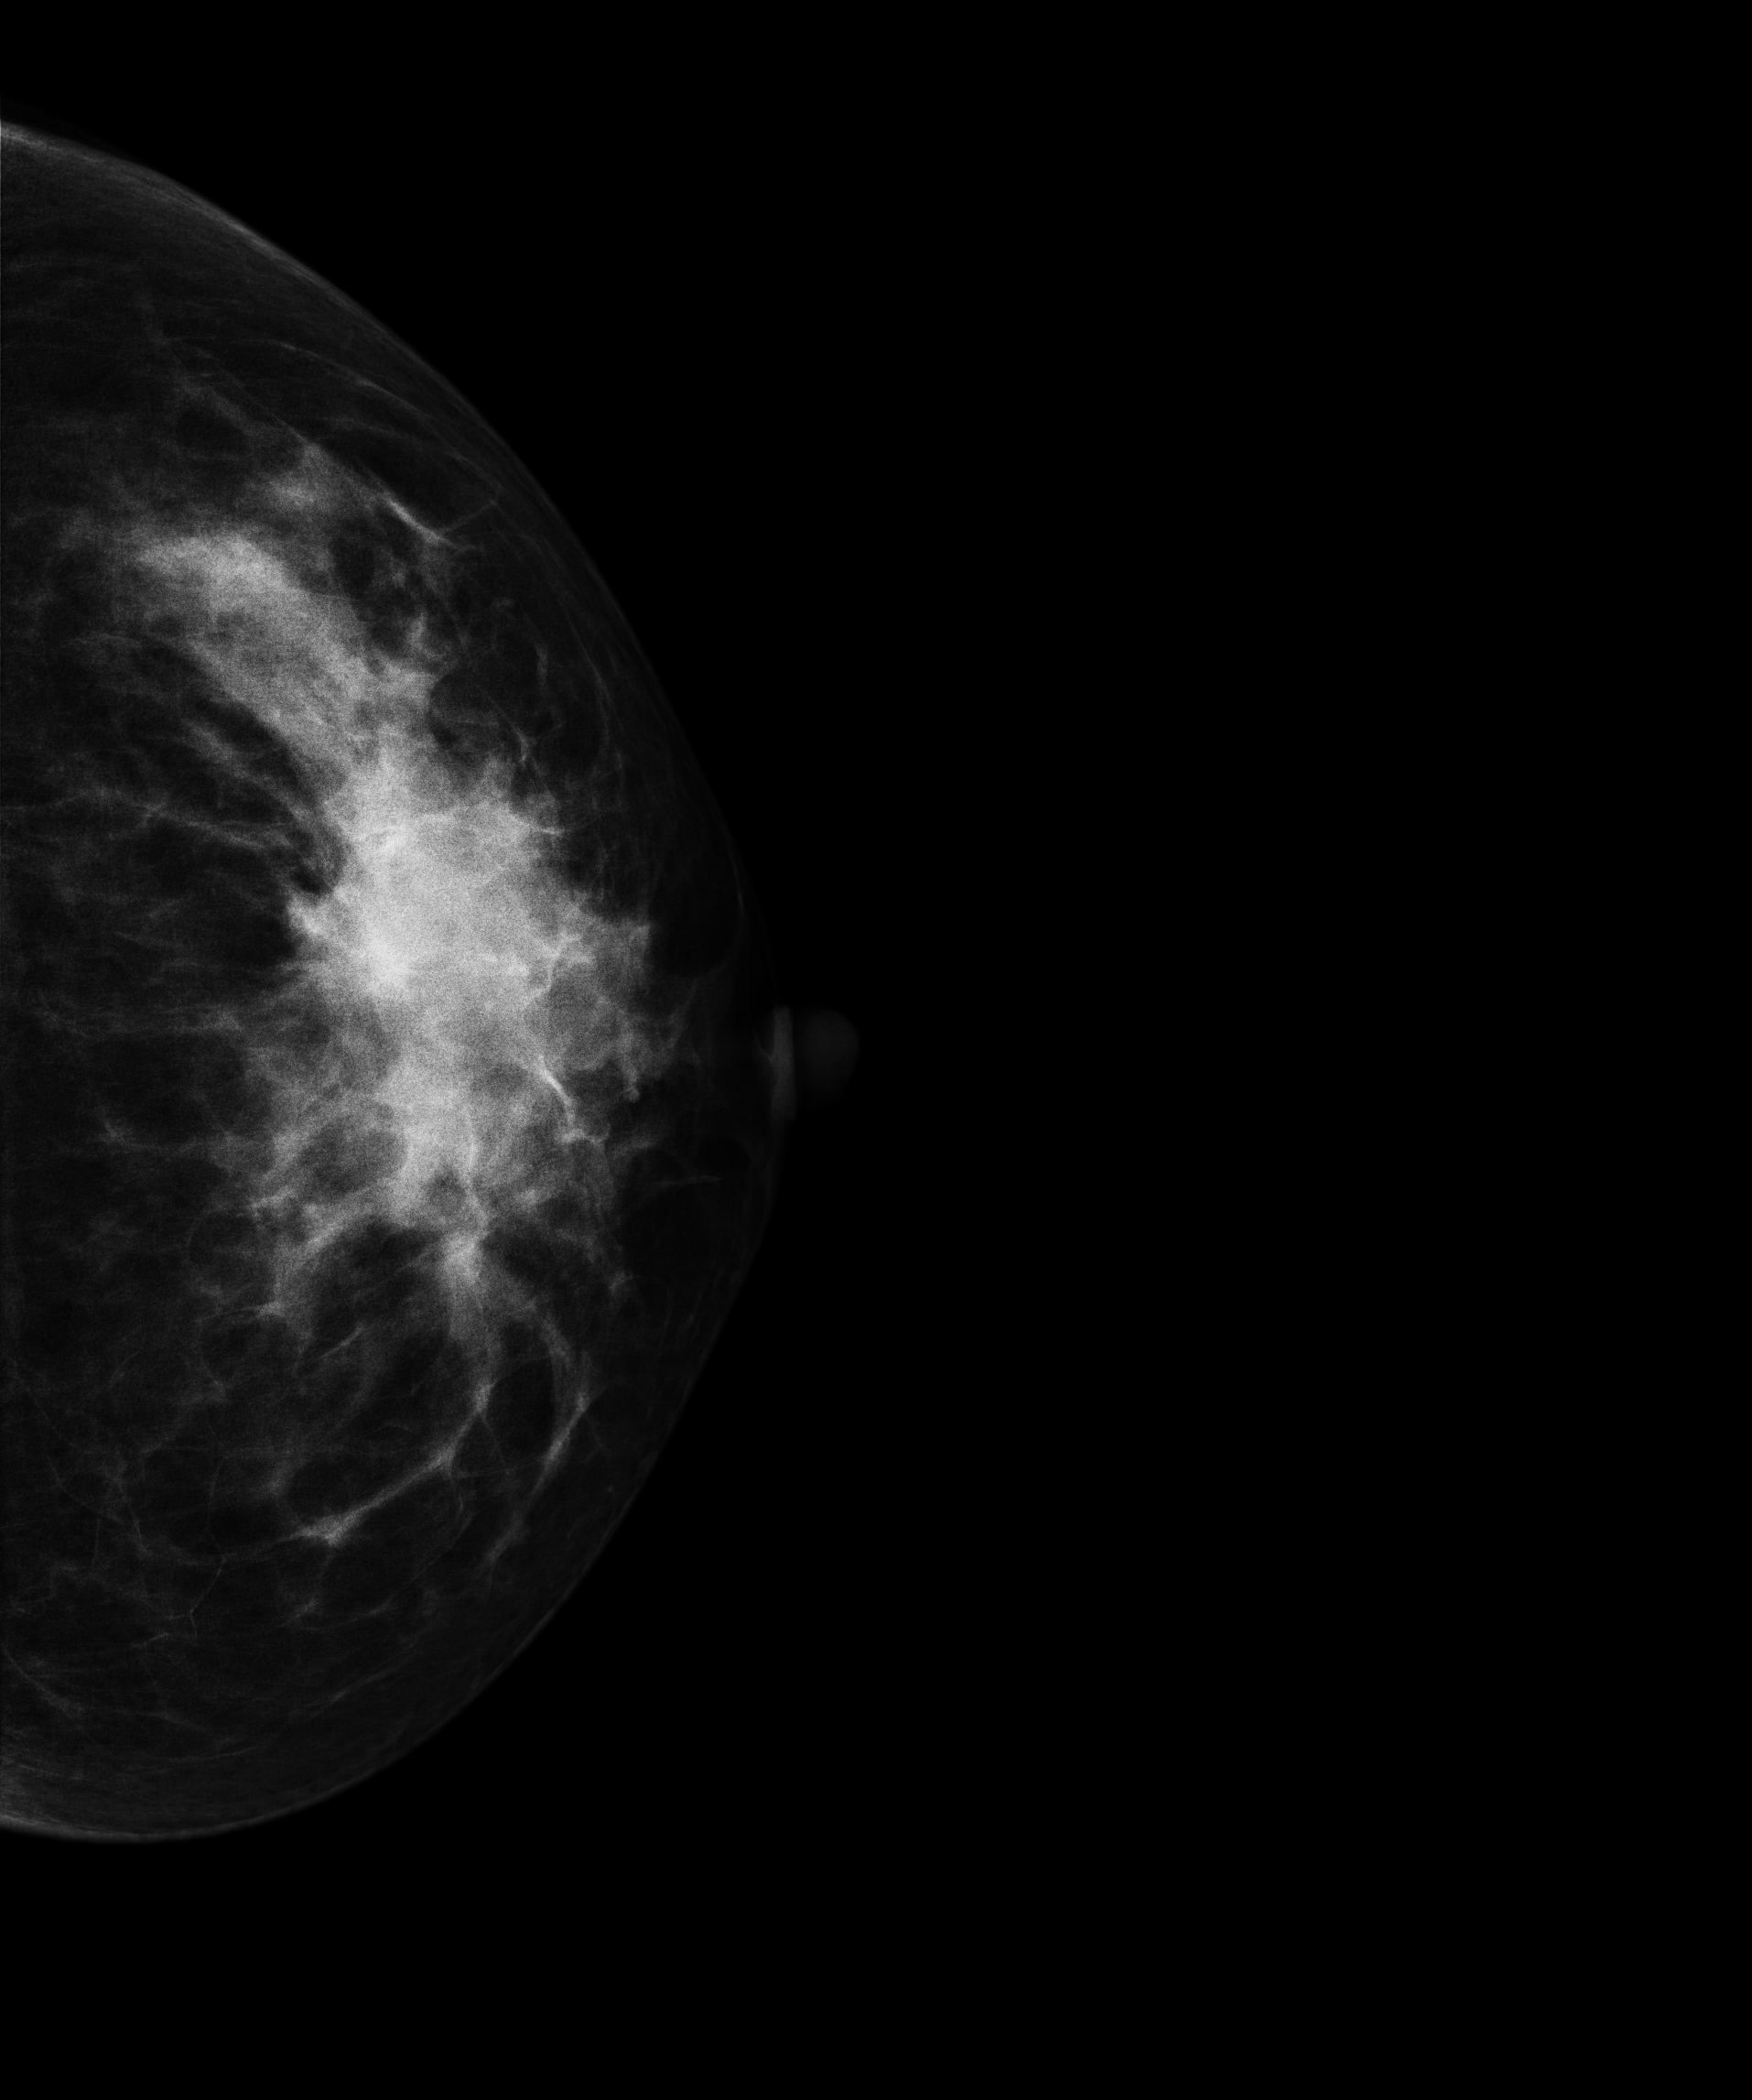
Cranio-caudal mammogram of the left breast. Patient age 41.
This breast has a mass, biopsy-proven malignant. Molecular subtype: luminal B.